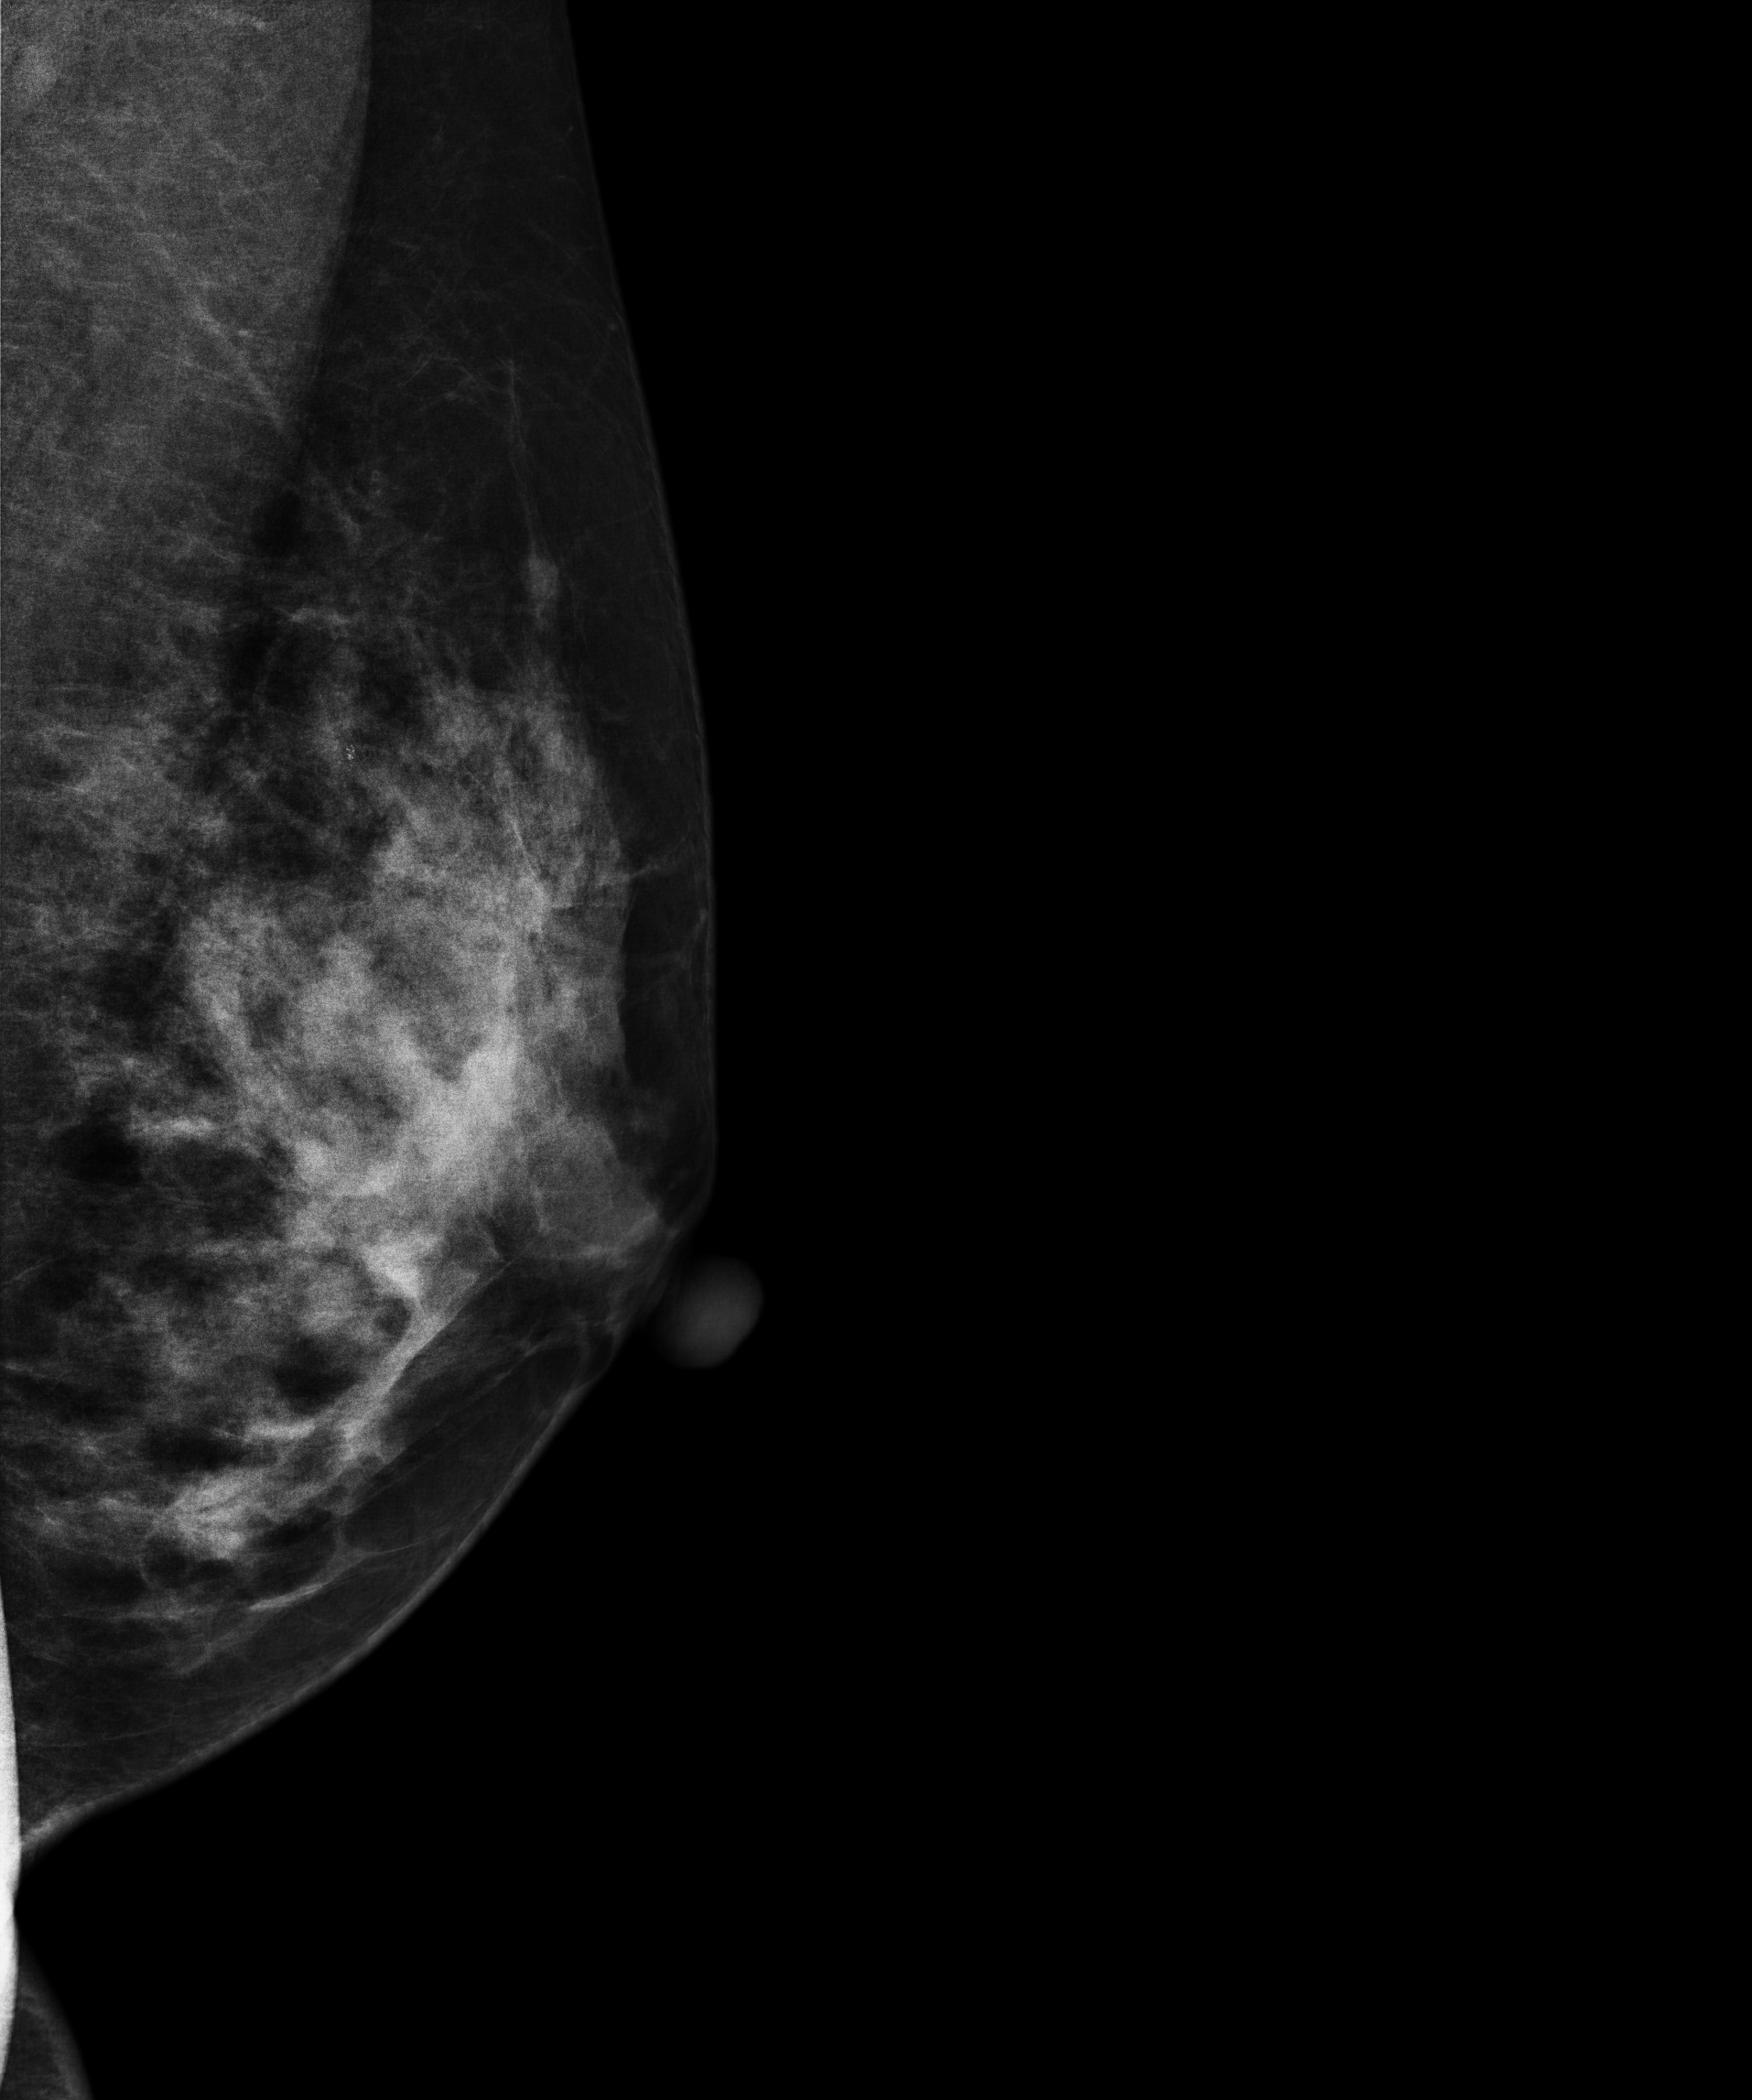
Mammogram — left medio-lateral oblique. 39-year-old patient.
Contralateral breast — no documented abnormality on this side.